Mammogram — left medio-lateral oblique. Patient age 59.
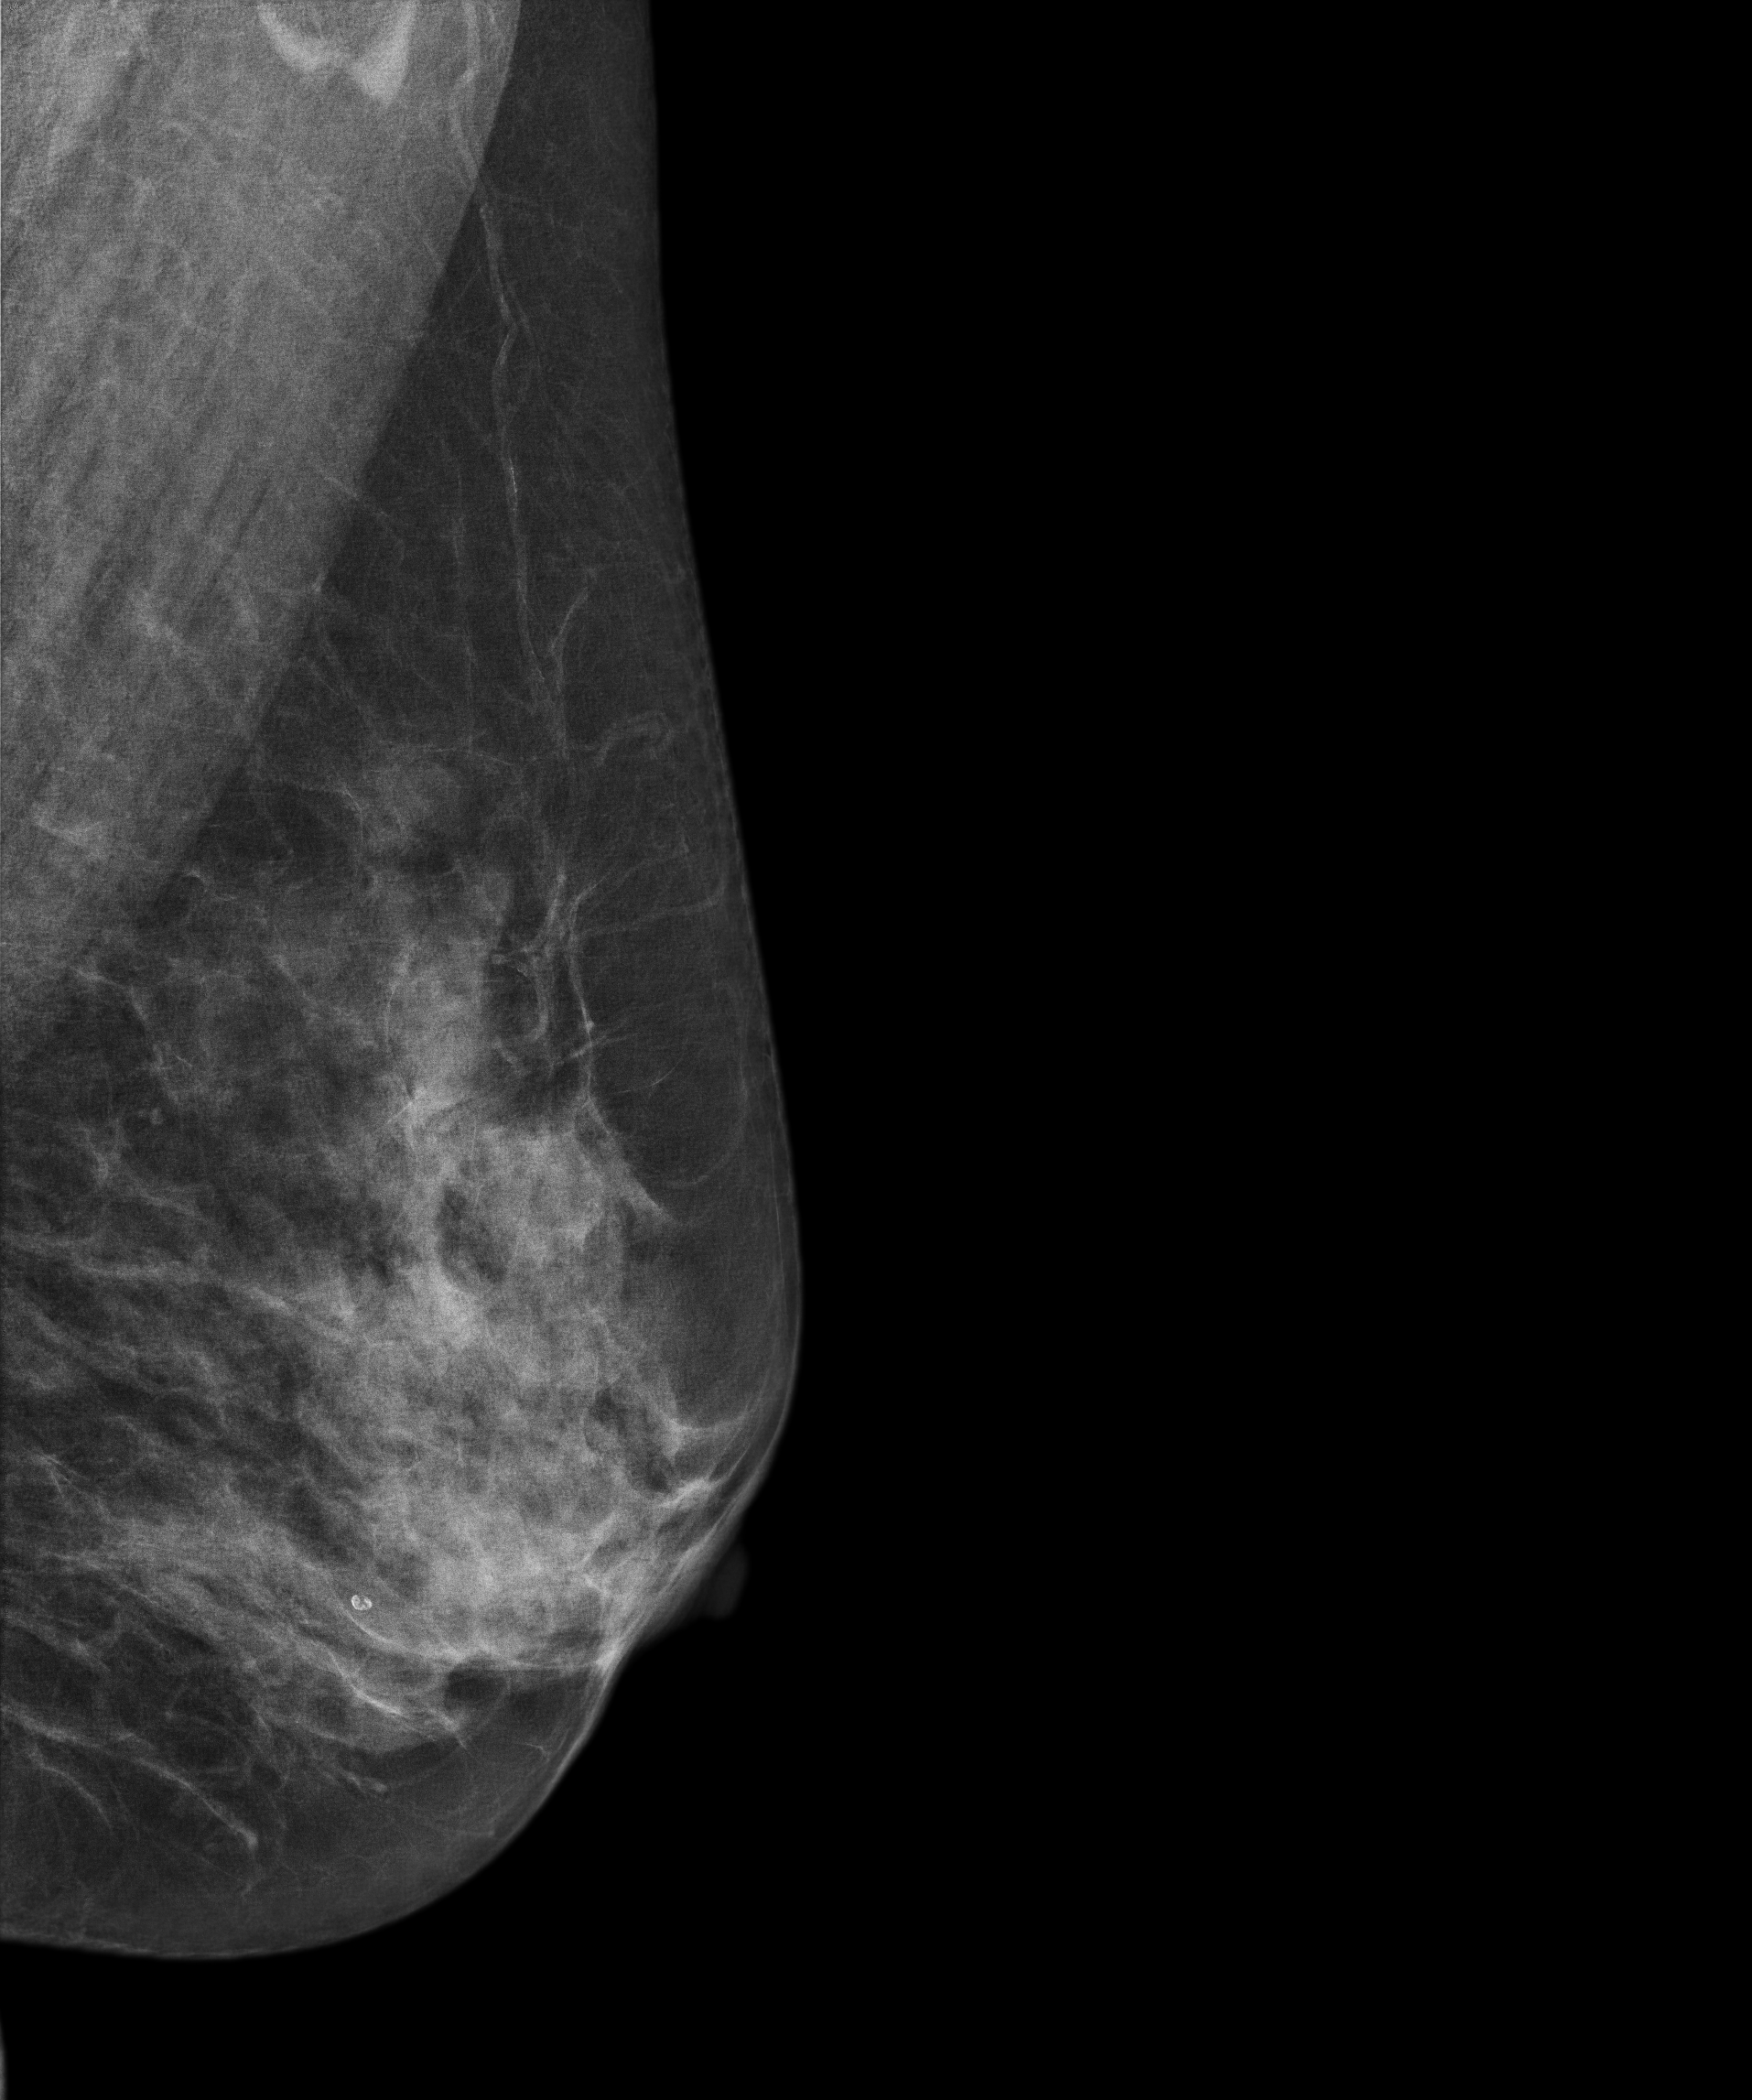
Contralateral breast — no documented abnormality on this side.